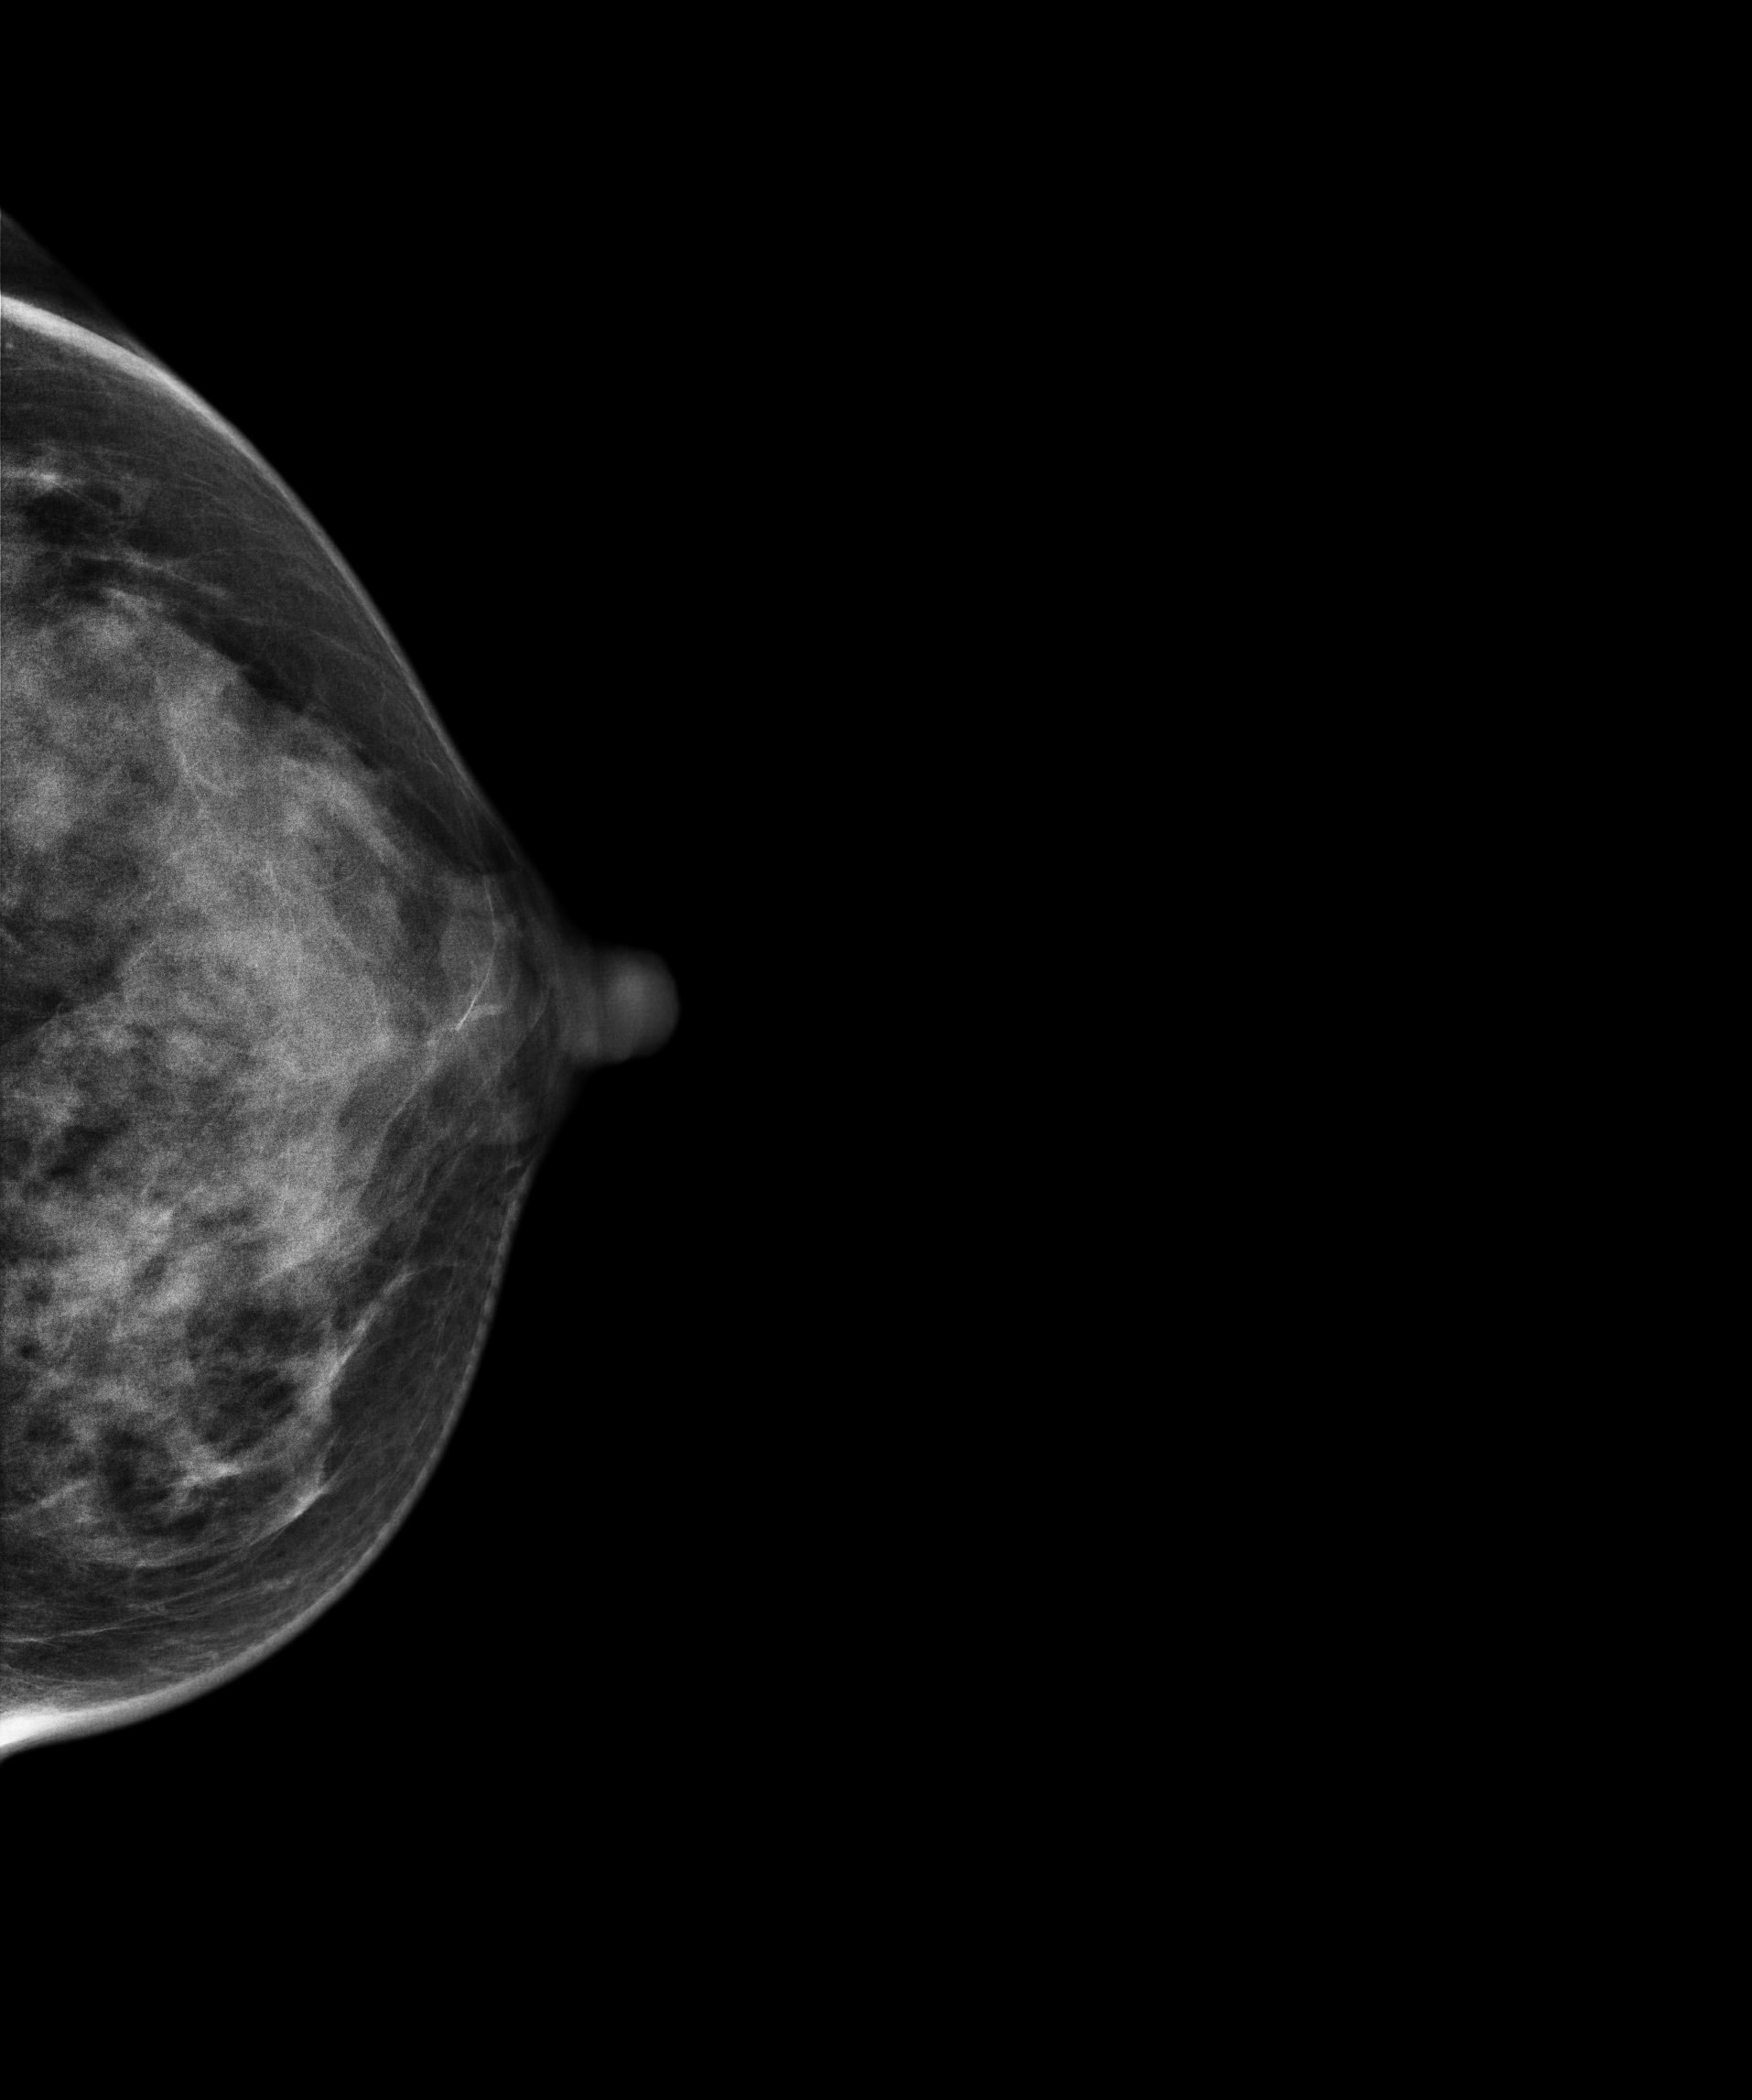
Left-breast mammogram, cranio-caudal. 48-year-old patient.
Contralateral breast — no documented abnormality on this side.